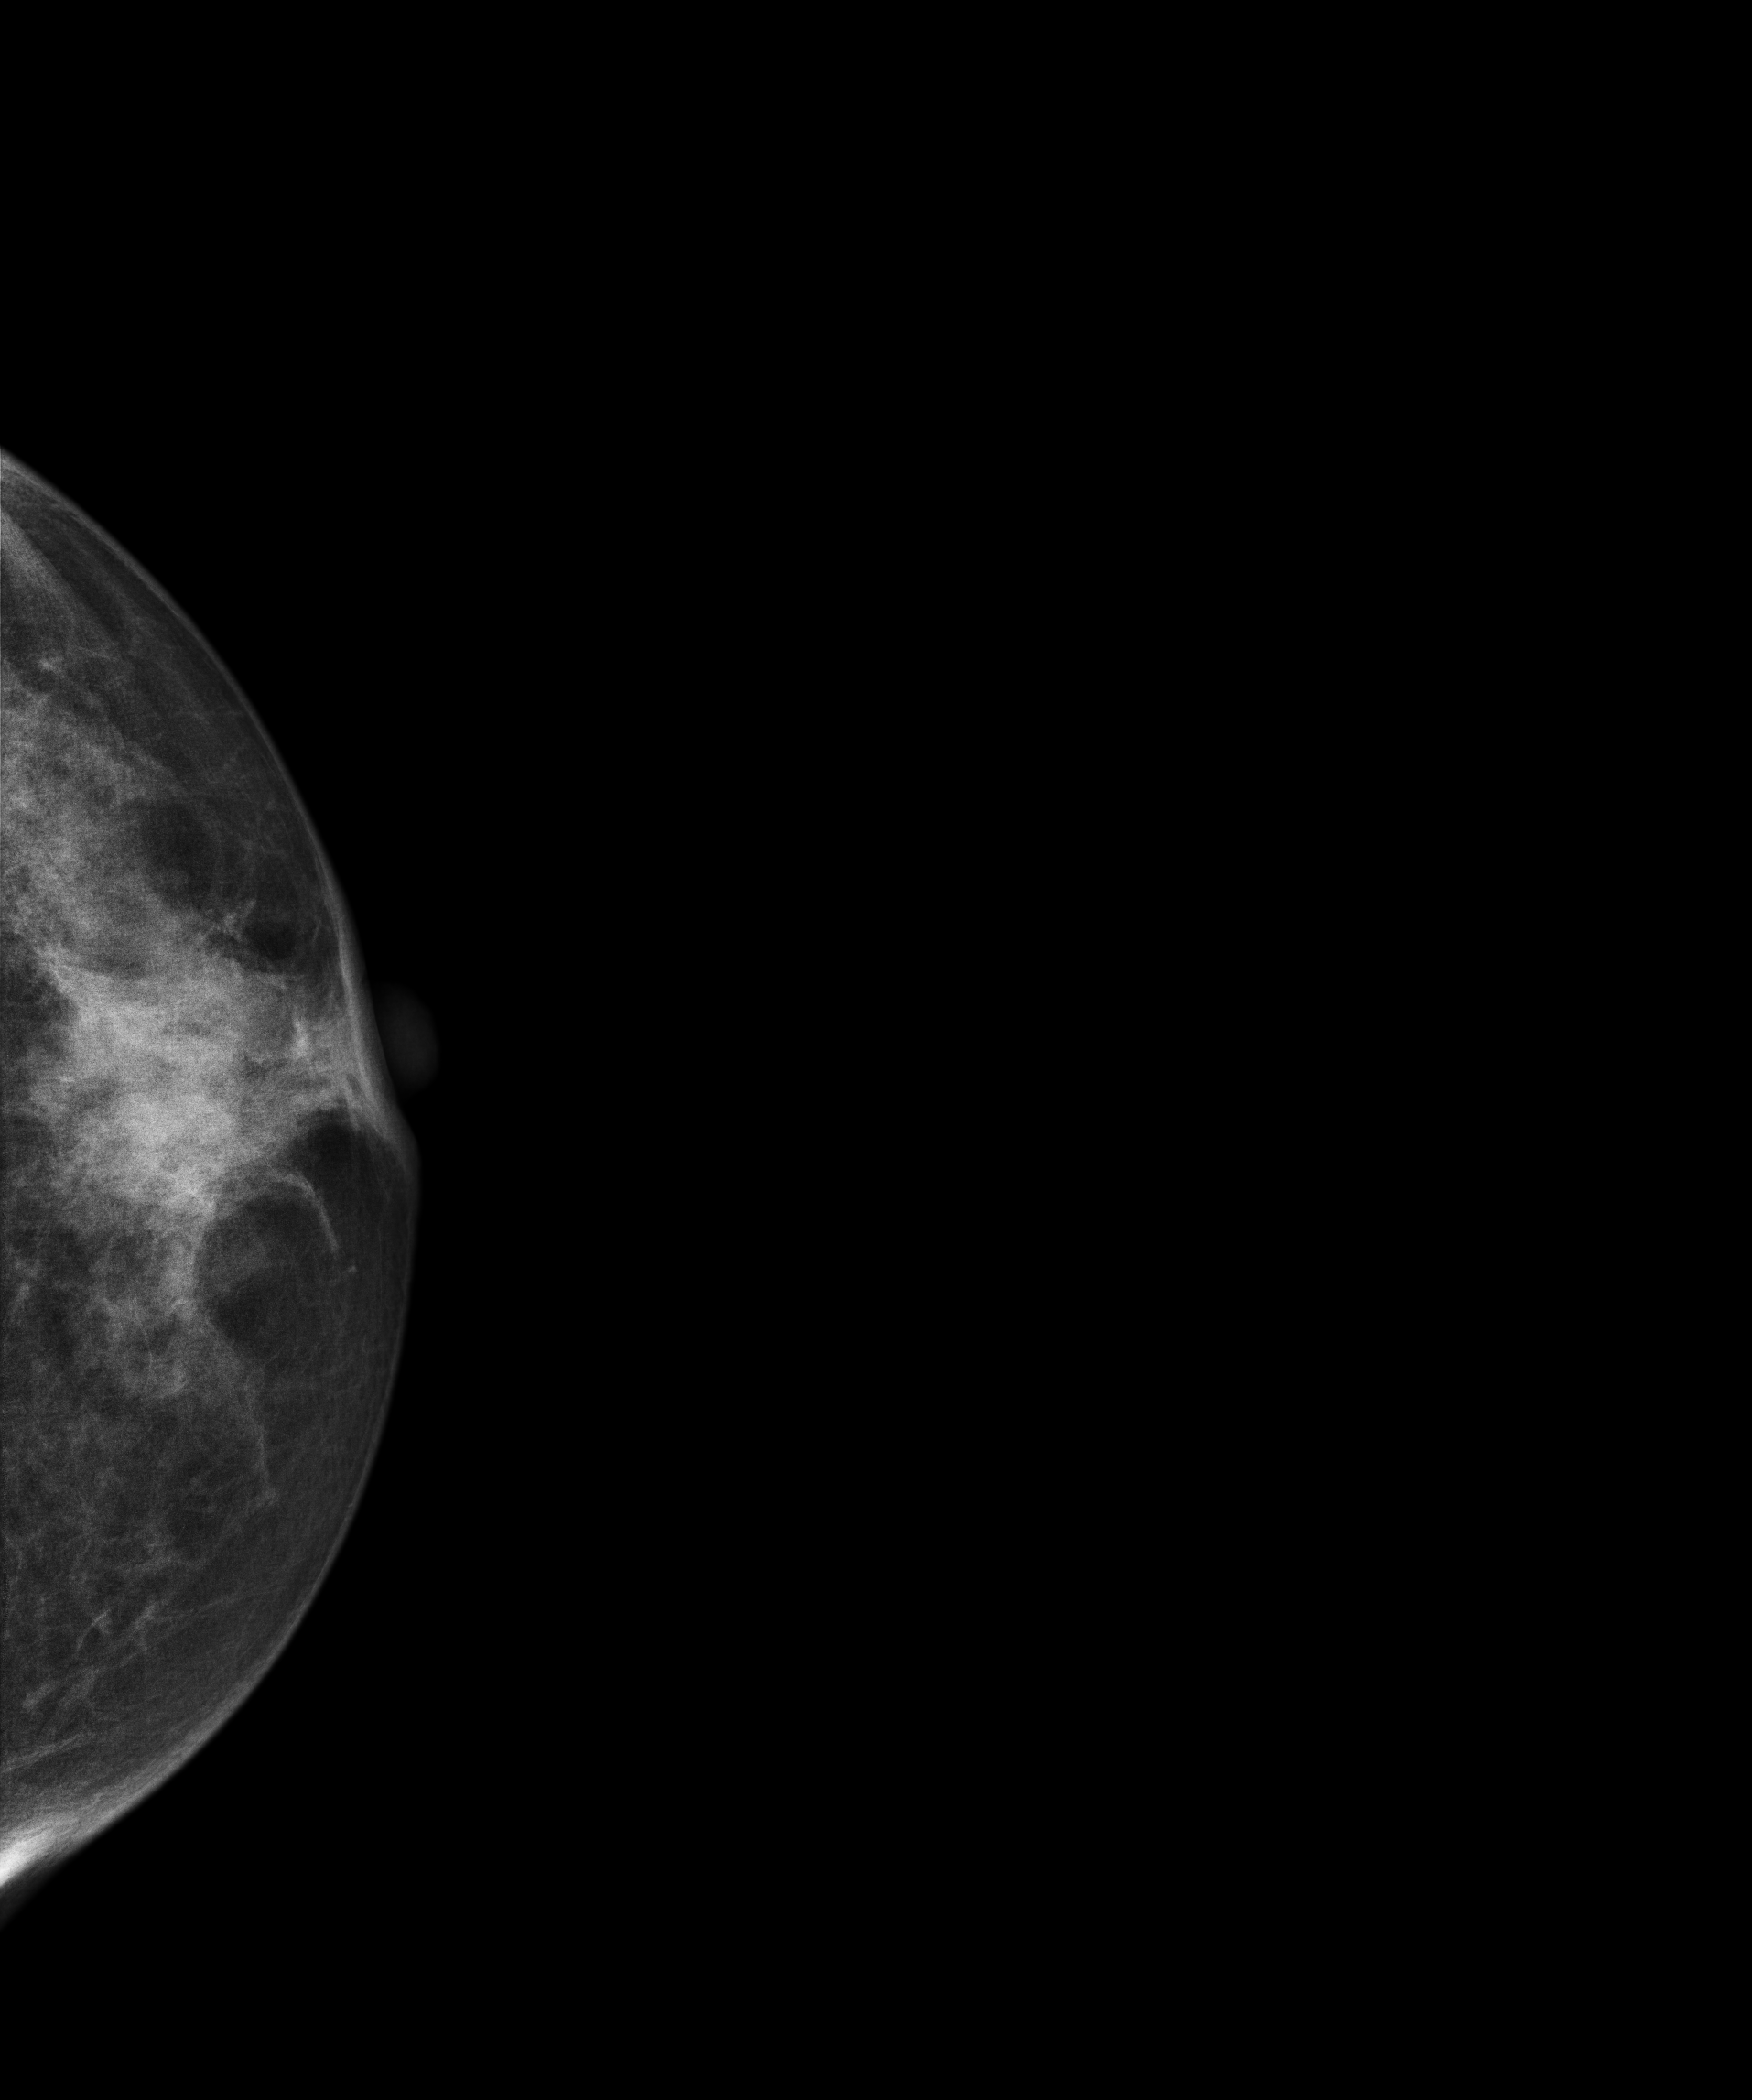
Mammogram — left CC. Patient age 39.
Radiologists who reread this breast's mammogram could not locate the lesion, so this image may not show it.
This breast has a mass, histologically confirmed benign.